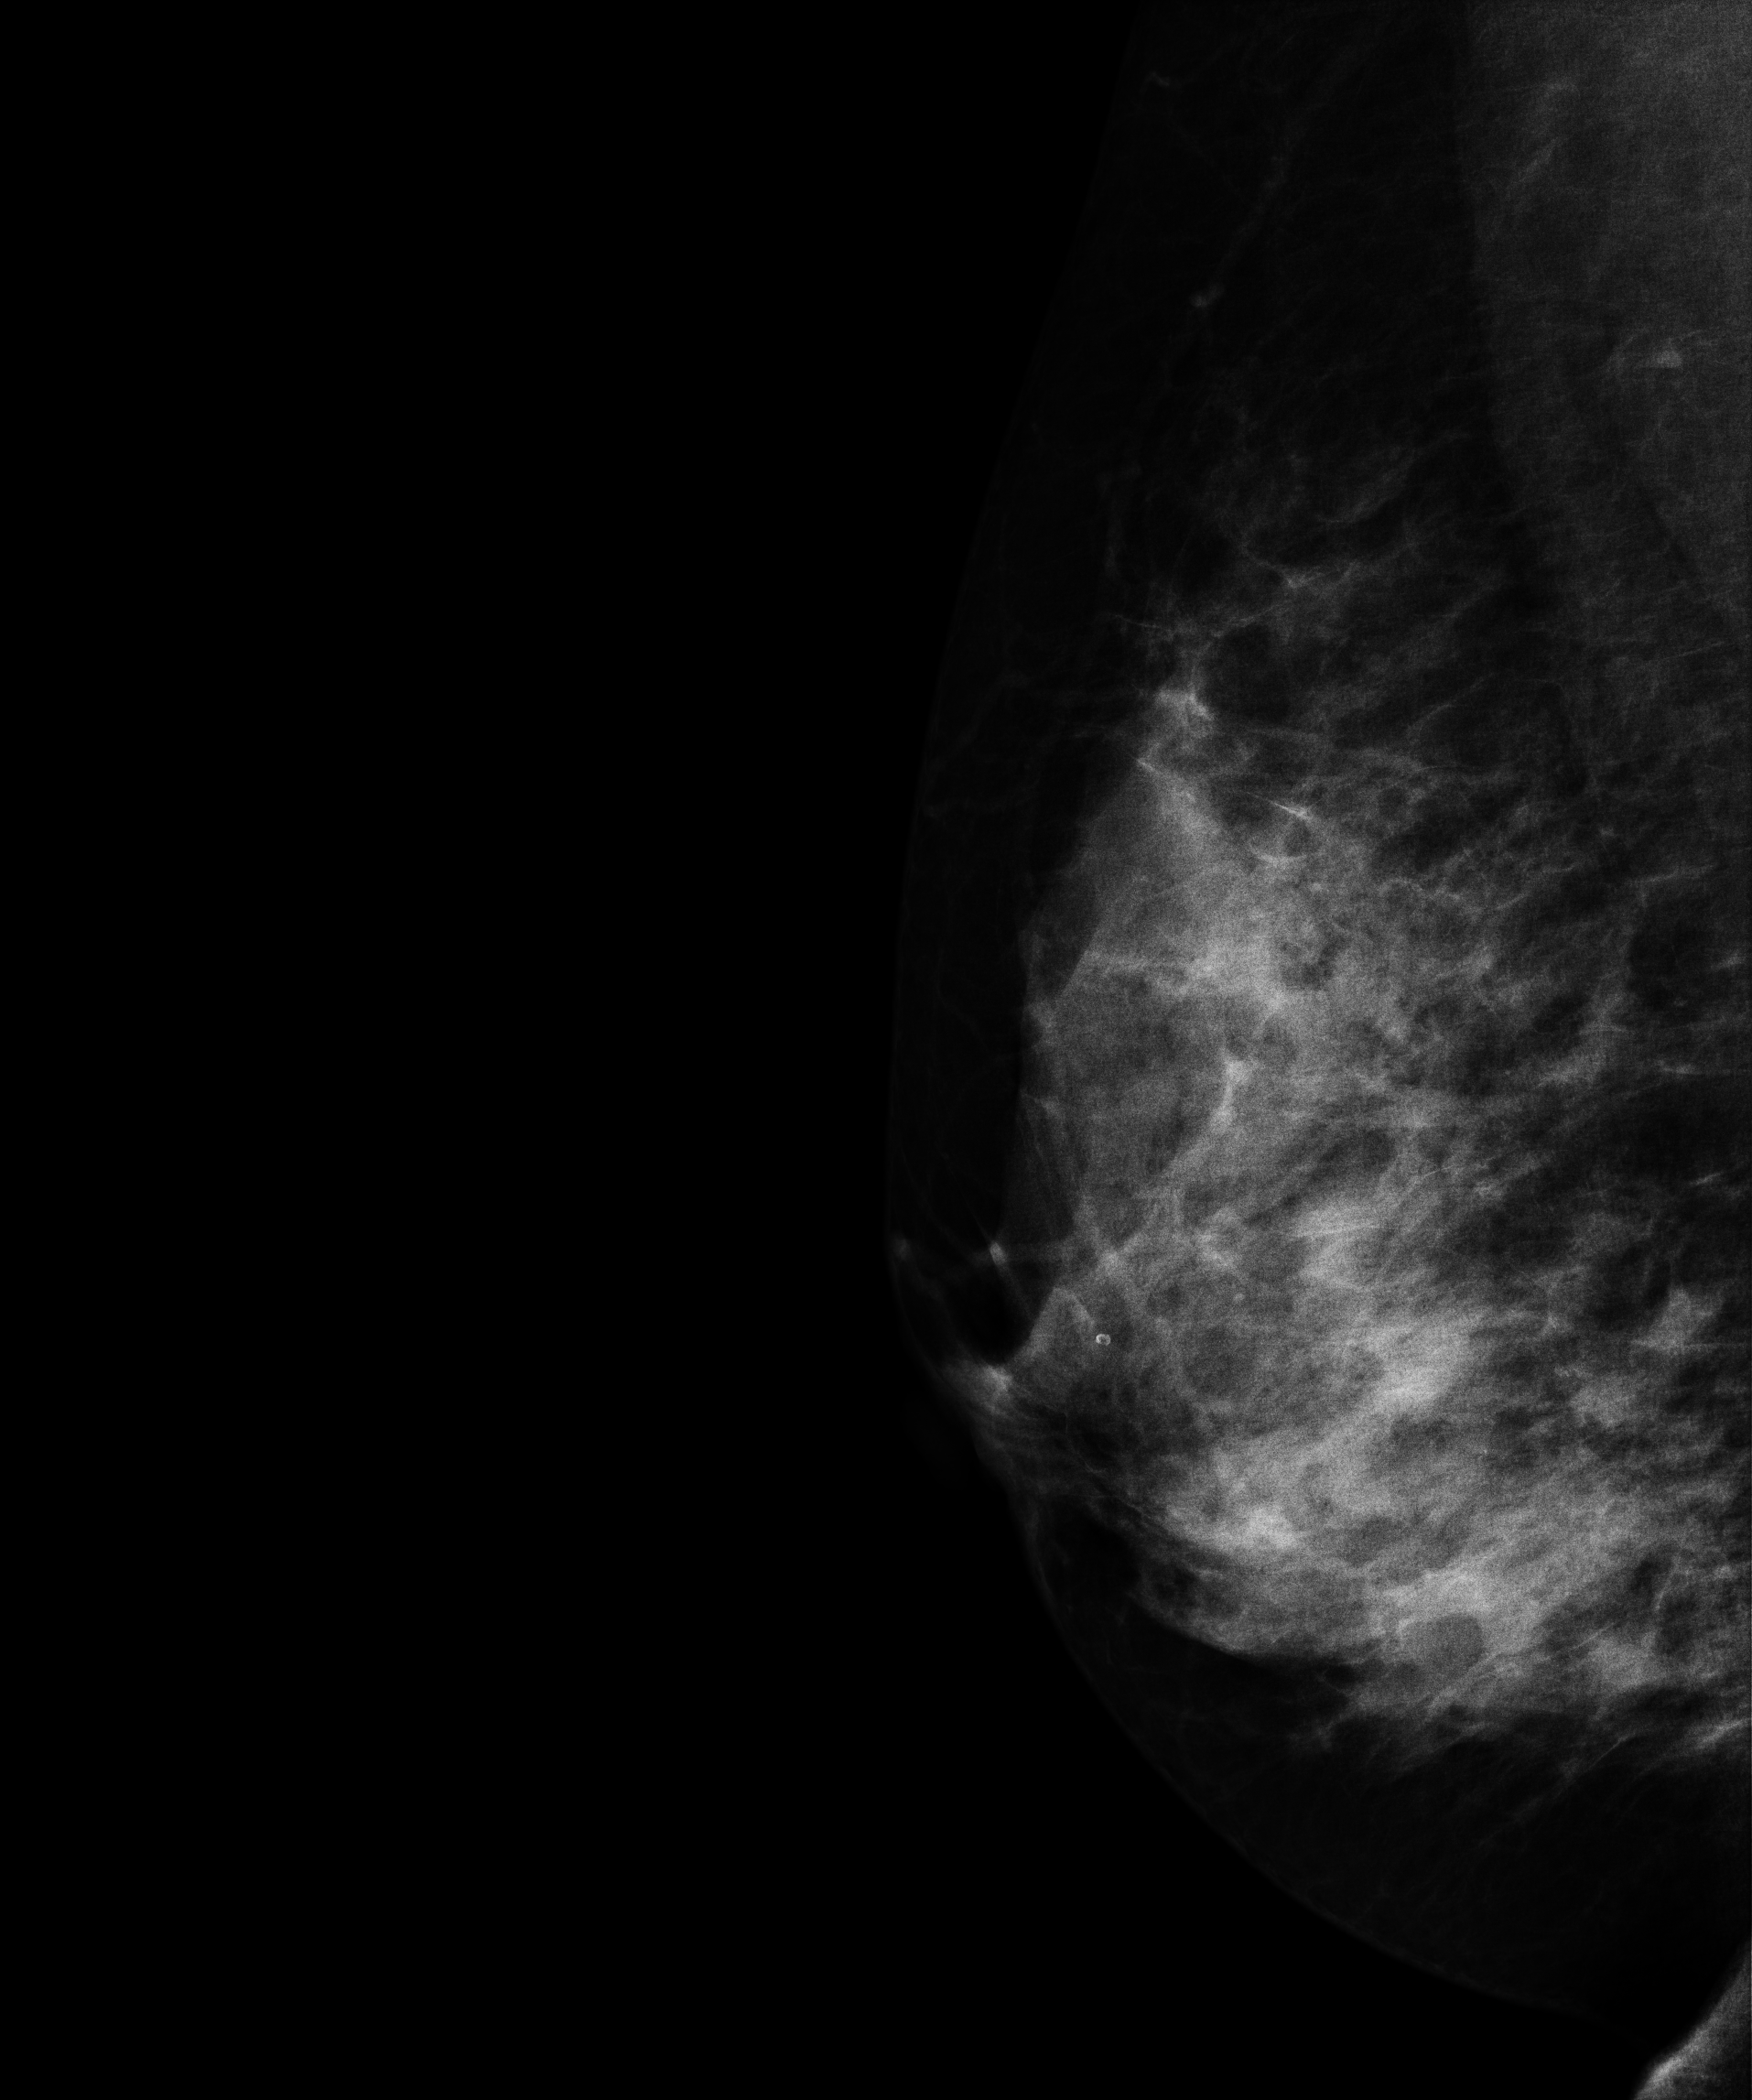
Mammogram — right medio-lateral oblique. Patient age 42.
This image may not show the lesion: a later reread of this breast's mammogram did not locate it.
This breast has a mass, pathology-confirmed malignant.